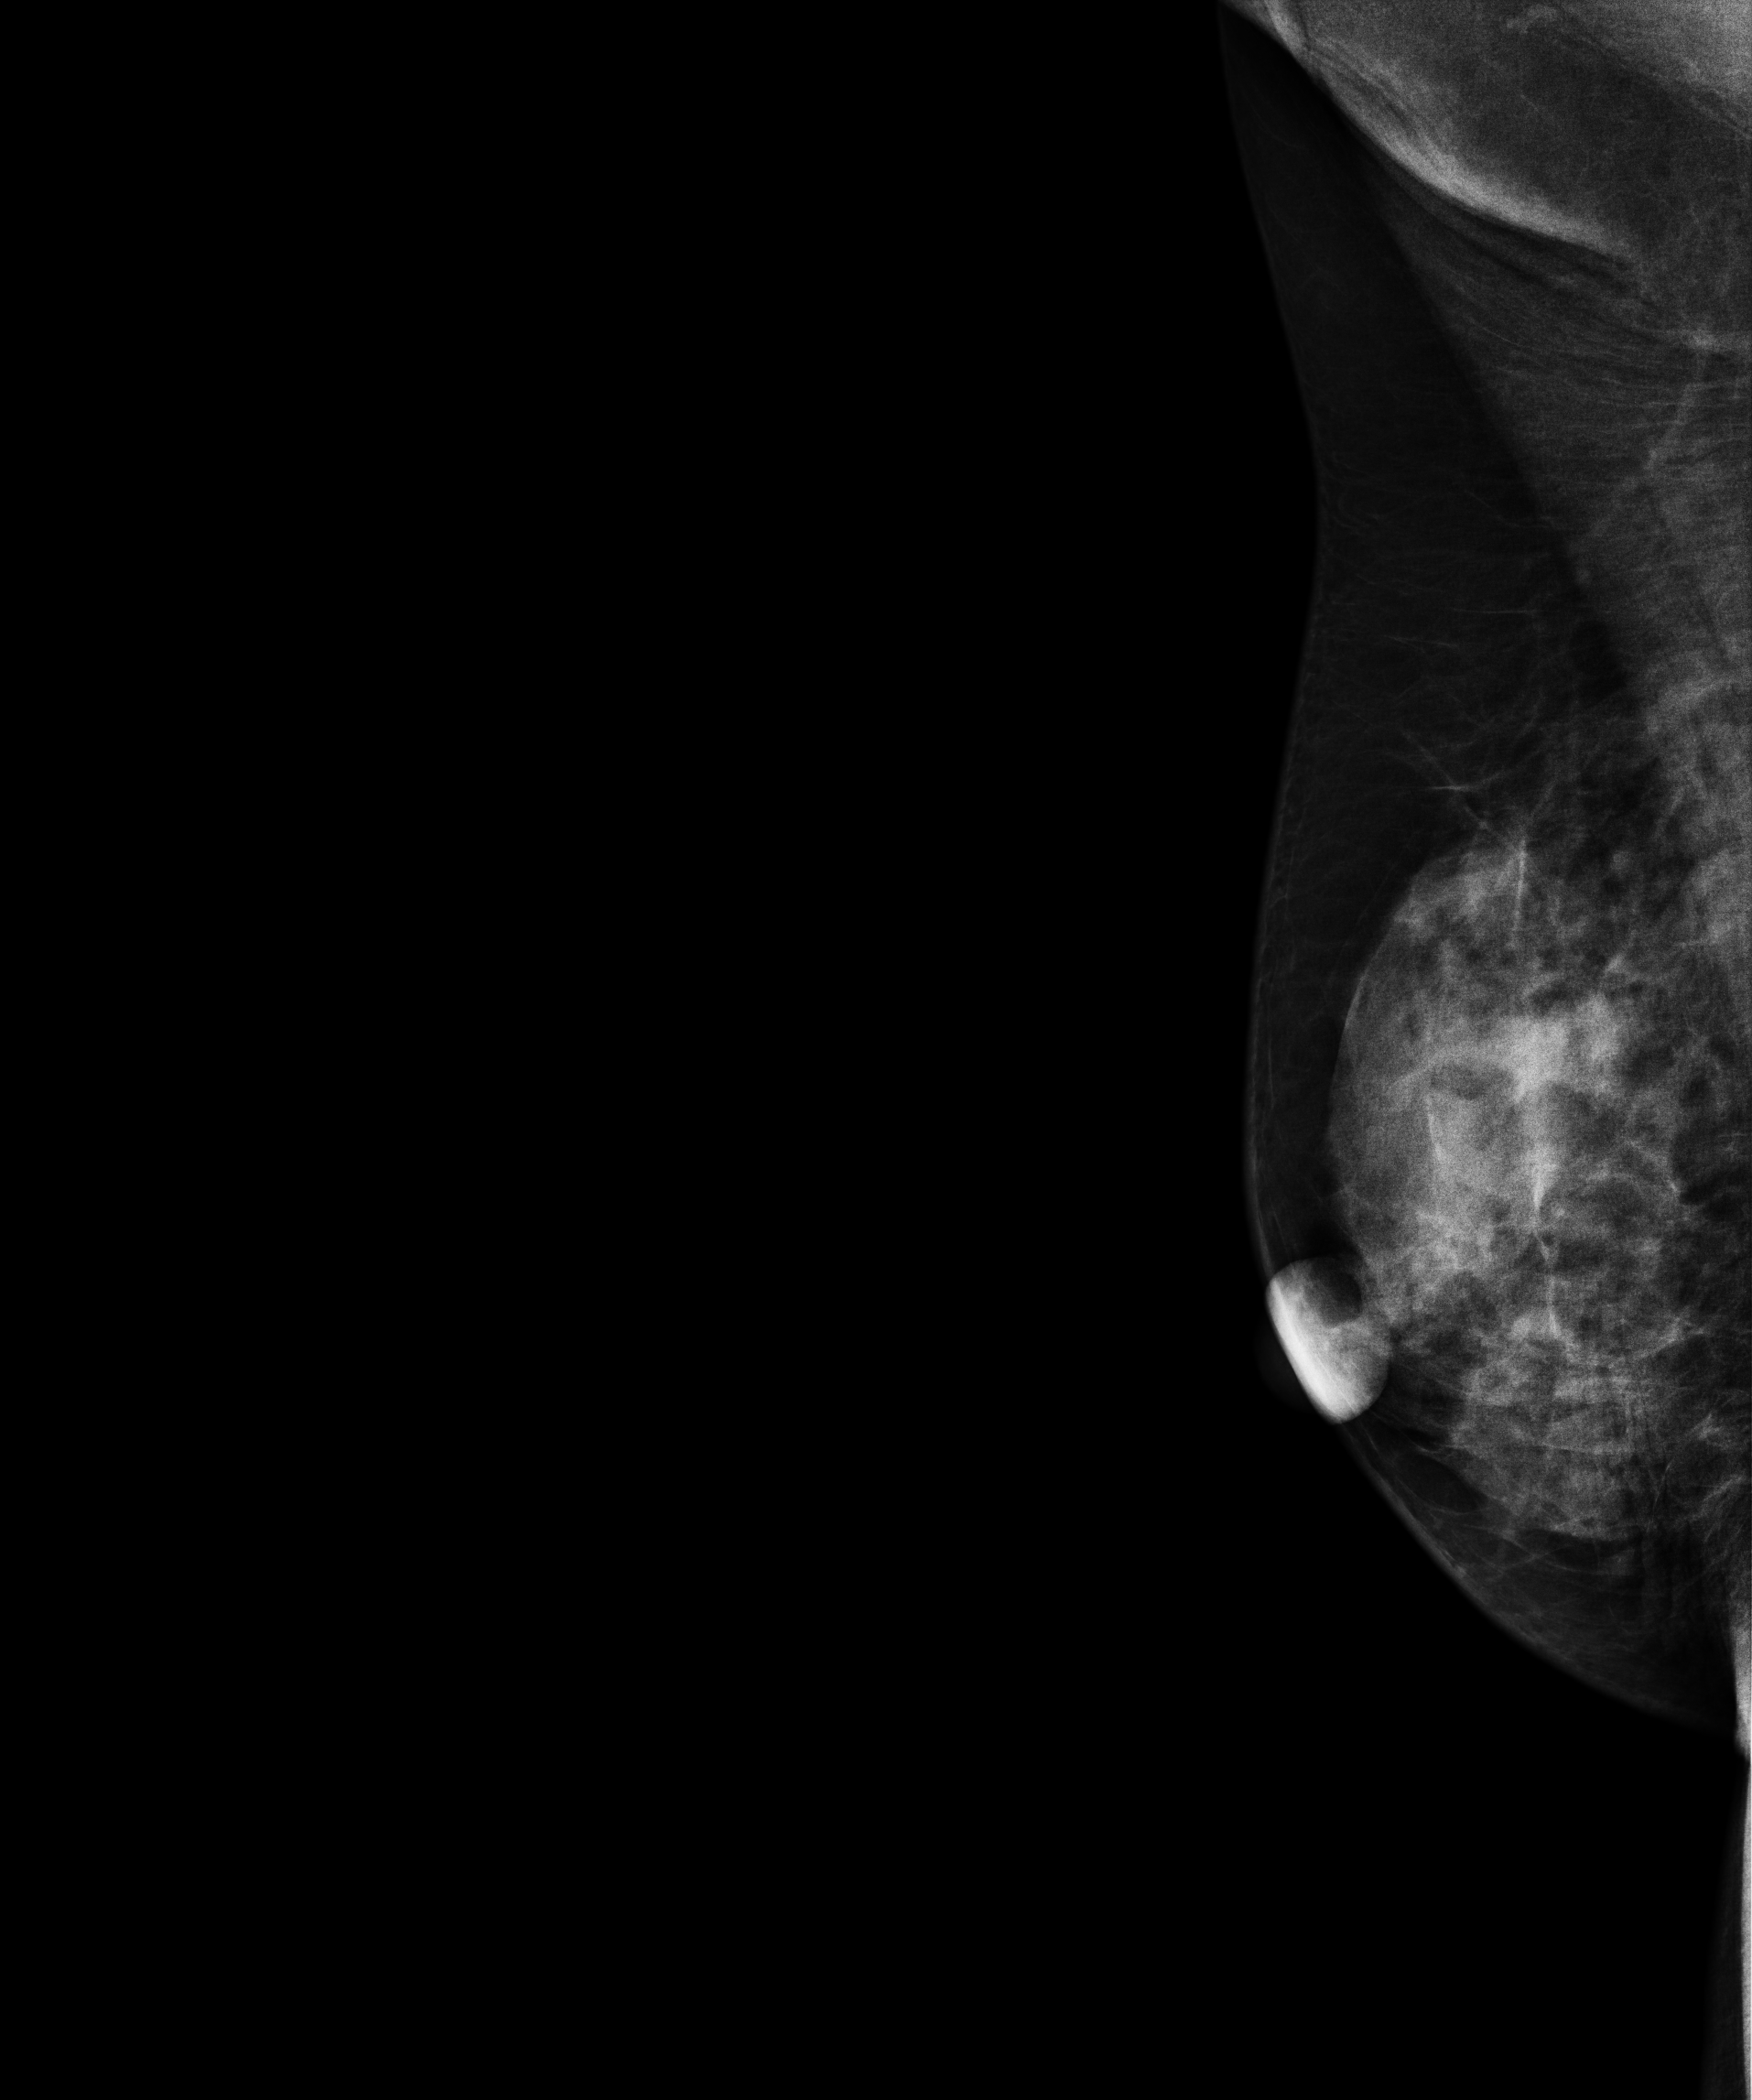
Digital mammography. Right breast, medio-lateral oblique projection. 61 y/o patient.
Contralateral breast — no documented abnormality on this side.